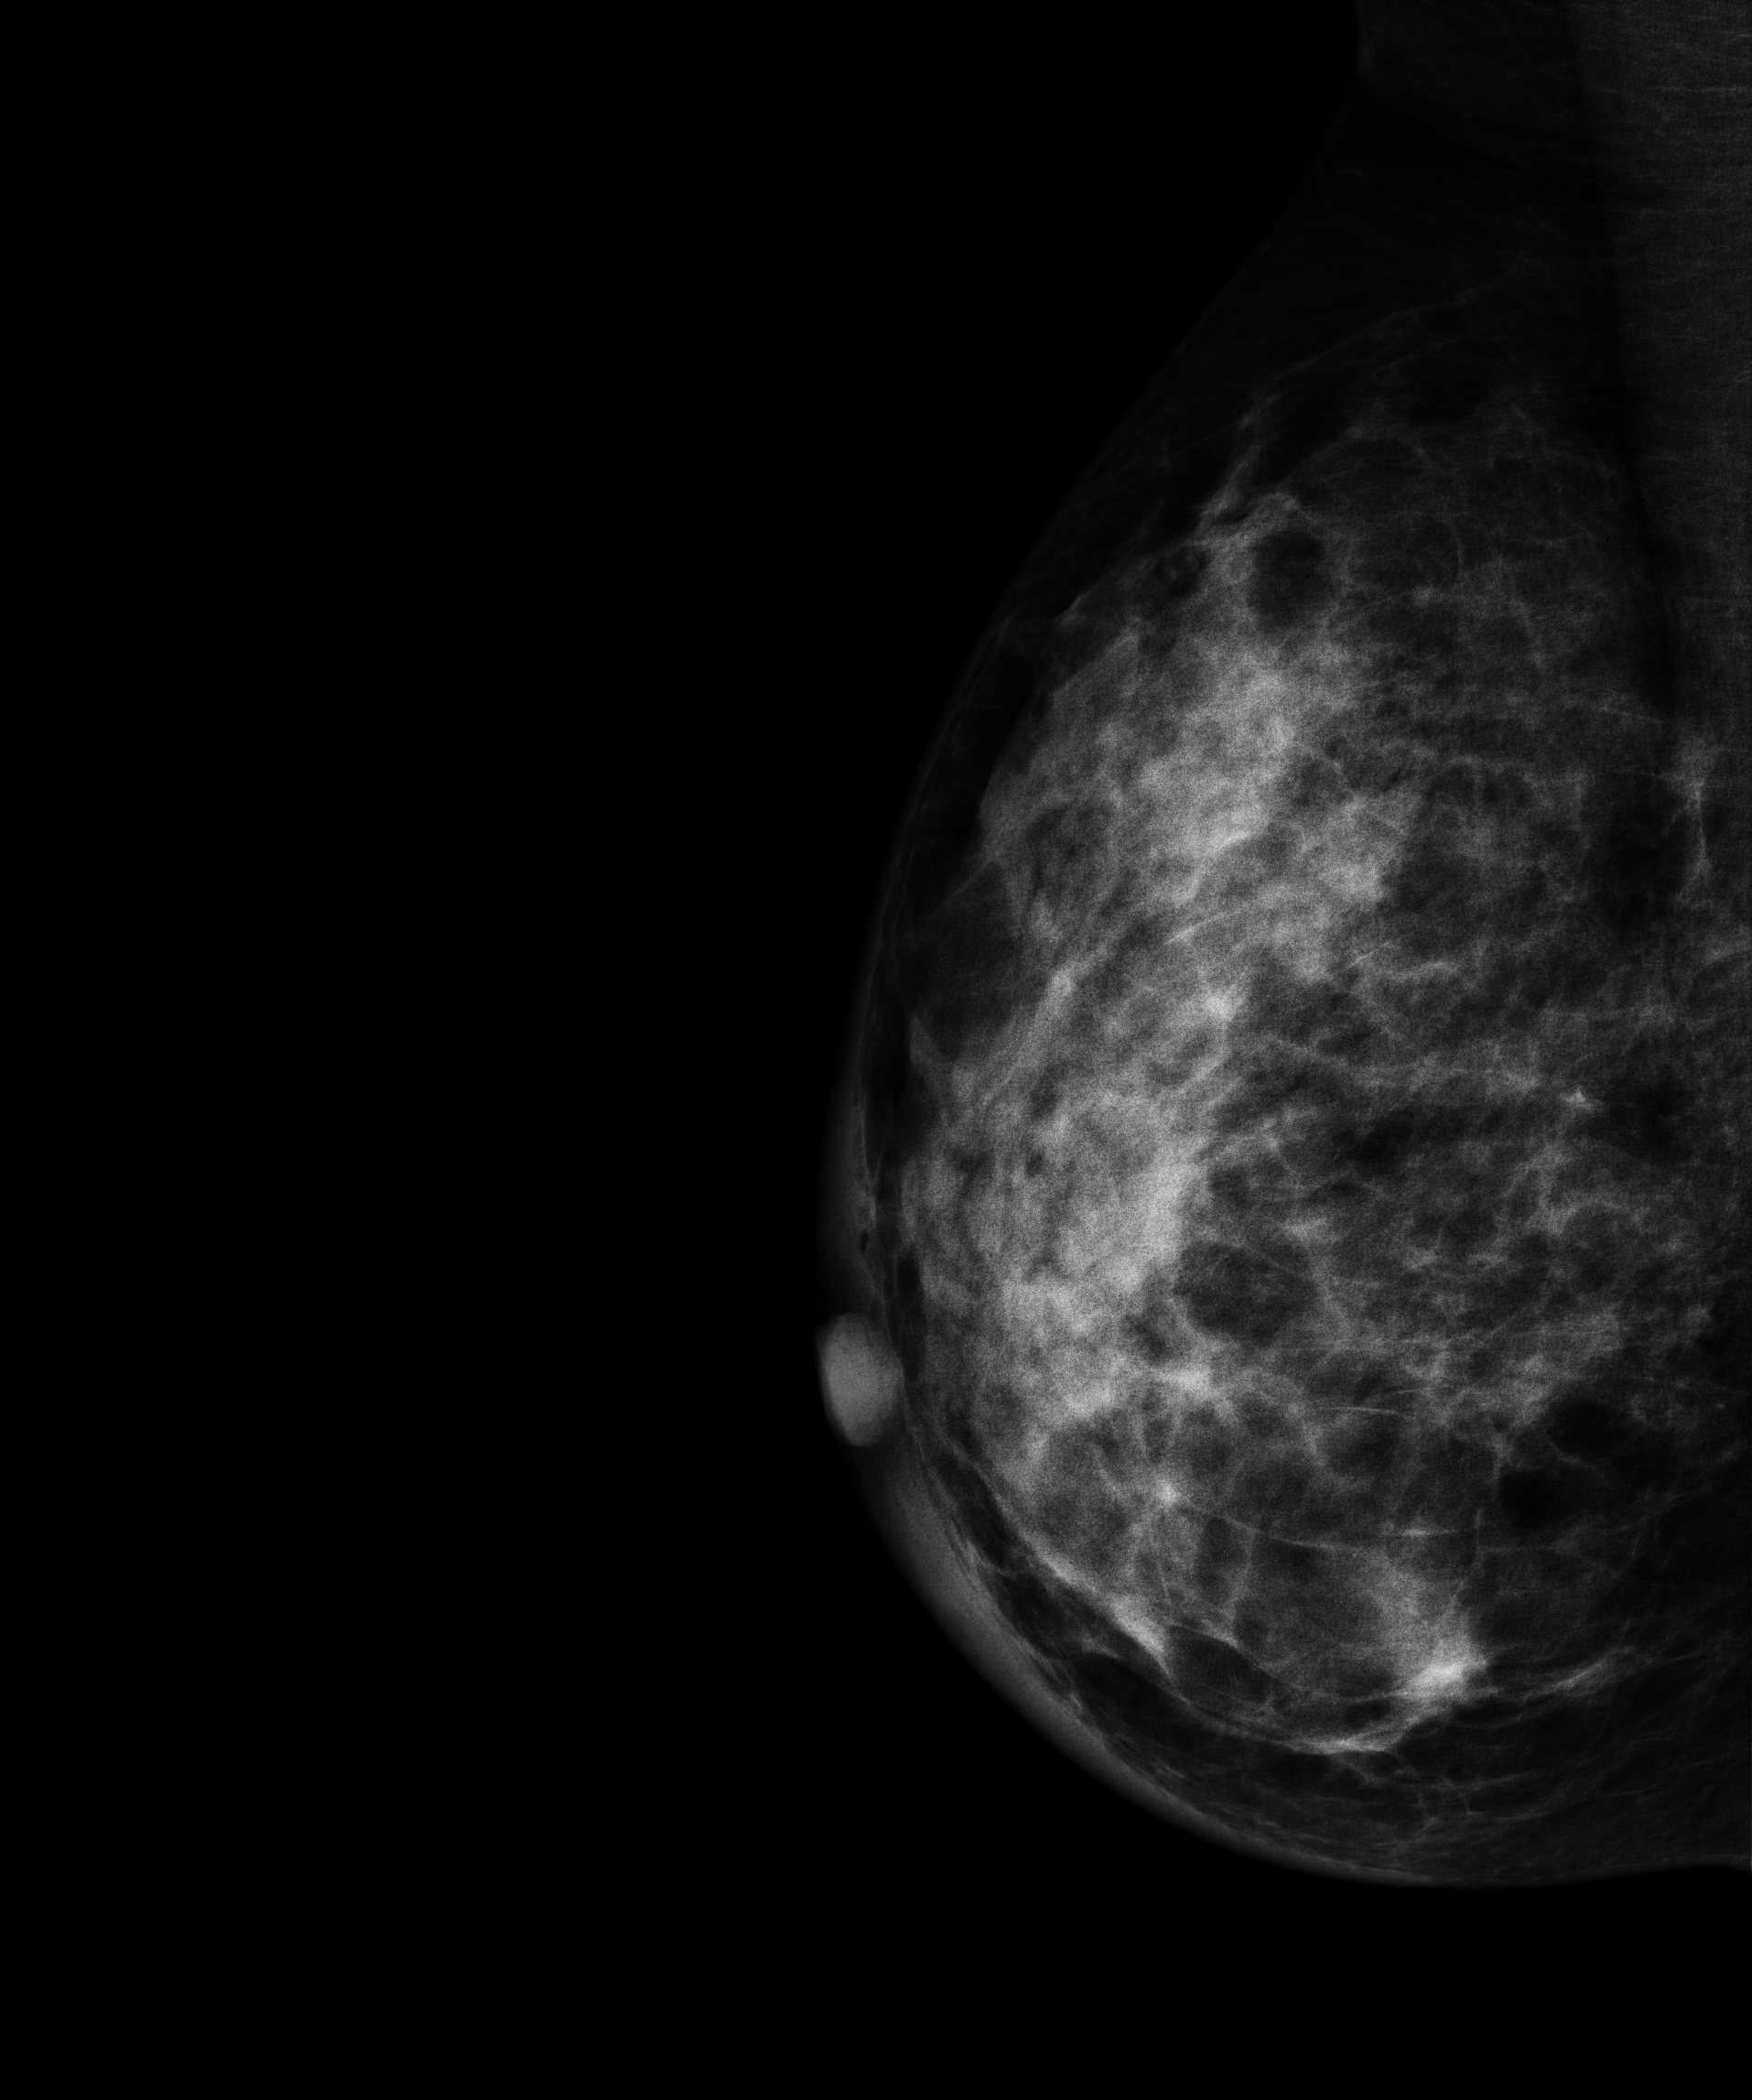
Digital mammography. Right breast, medio-lateral oblique projection. Patient age 39.
This breast has a mass, biopsy-proven malignant. Molecular subtype: luminal B.